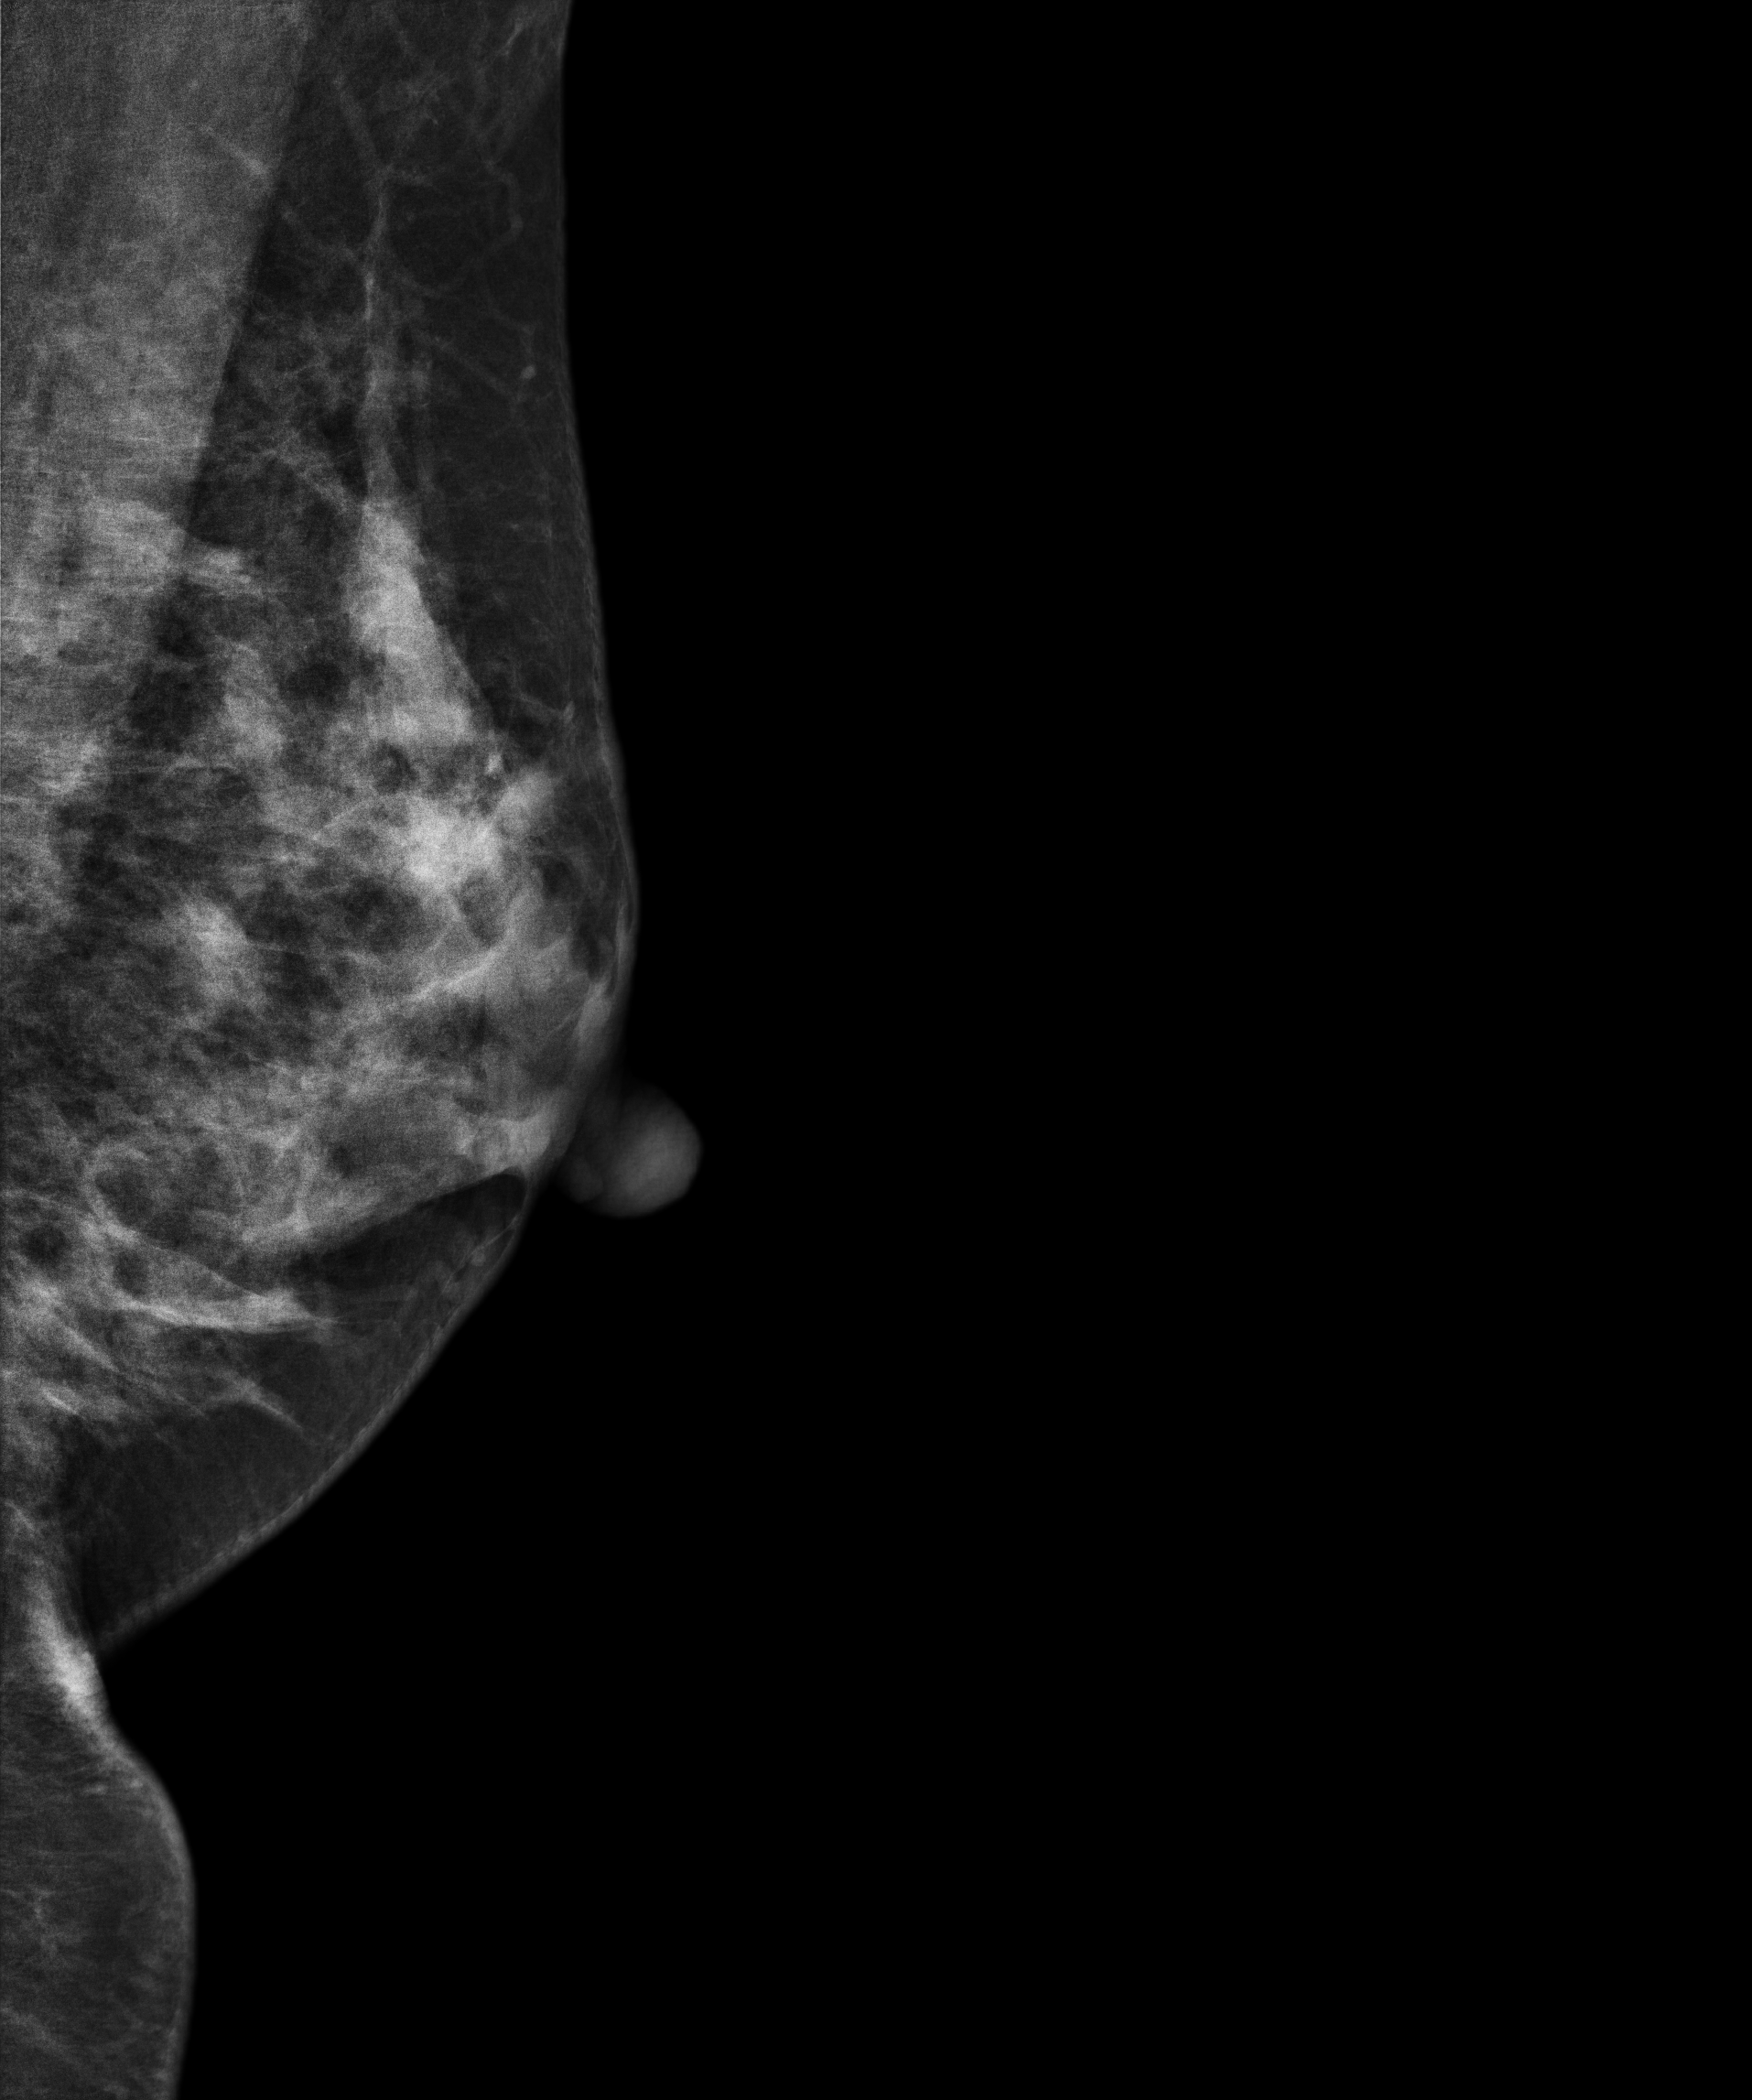
Digital mammography. Left breast, medio-lateral oblique projection. 37 y/o patient.
This breast has a mass, pathology-confirmed malignant.